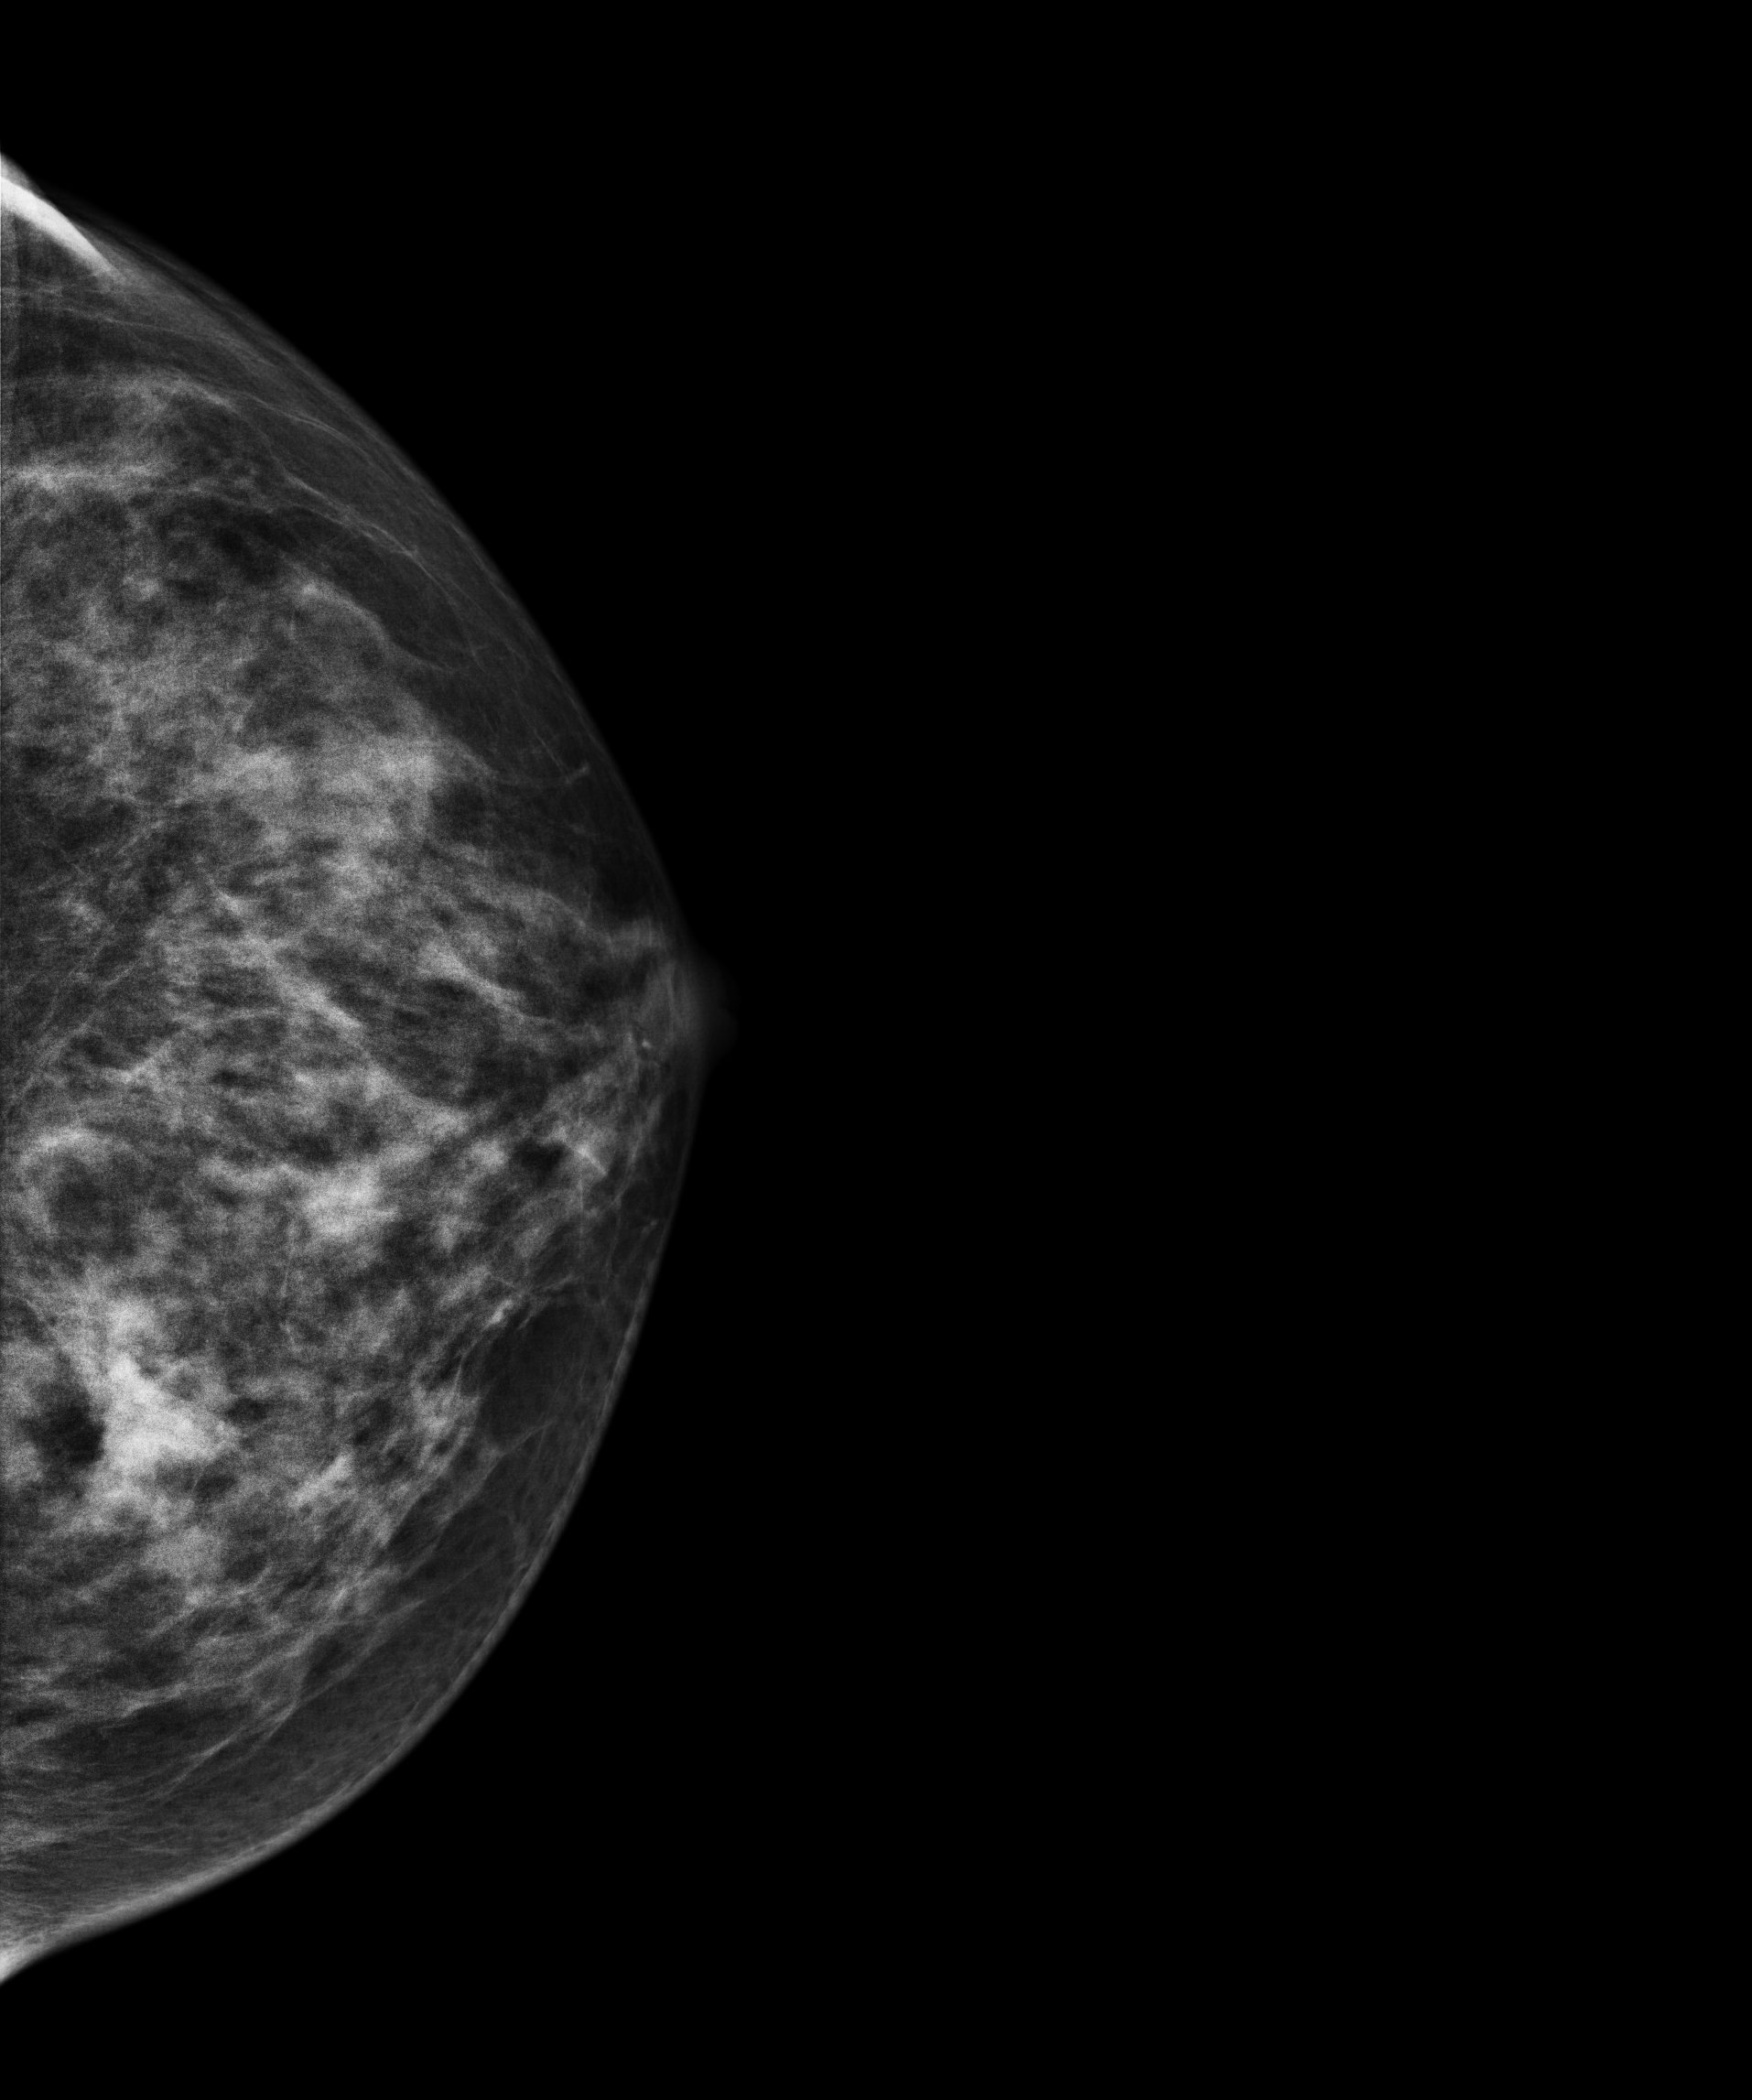
CC mammogram of the left breast. Patient age 46.
This breast has a mass, biopsy-proven malignant. Molecular subtype: luminal A.